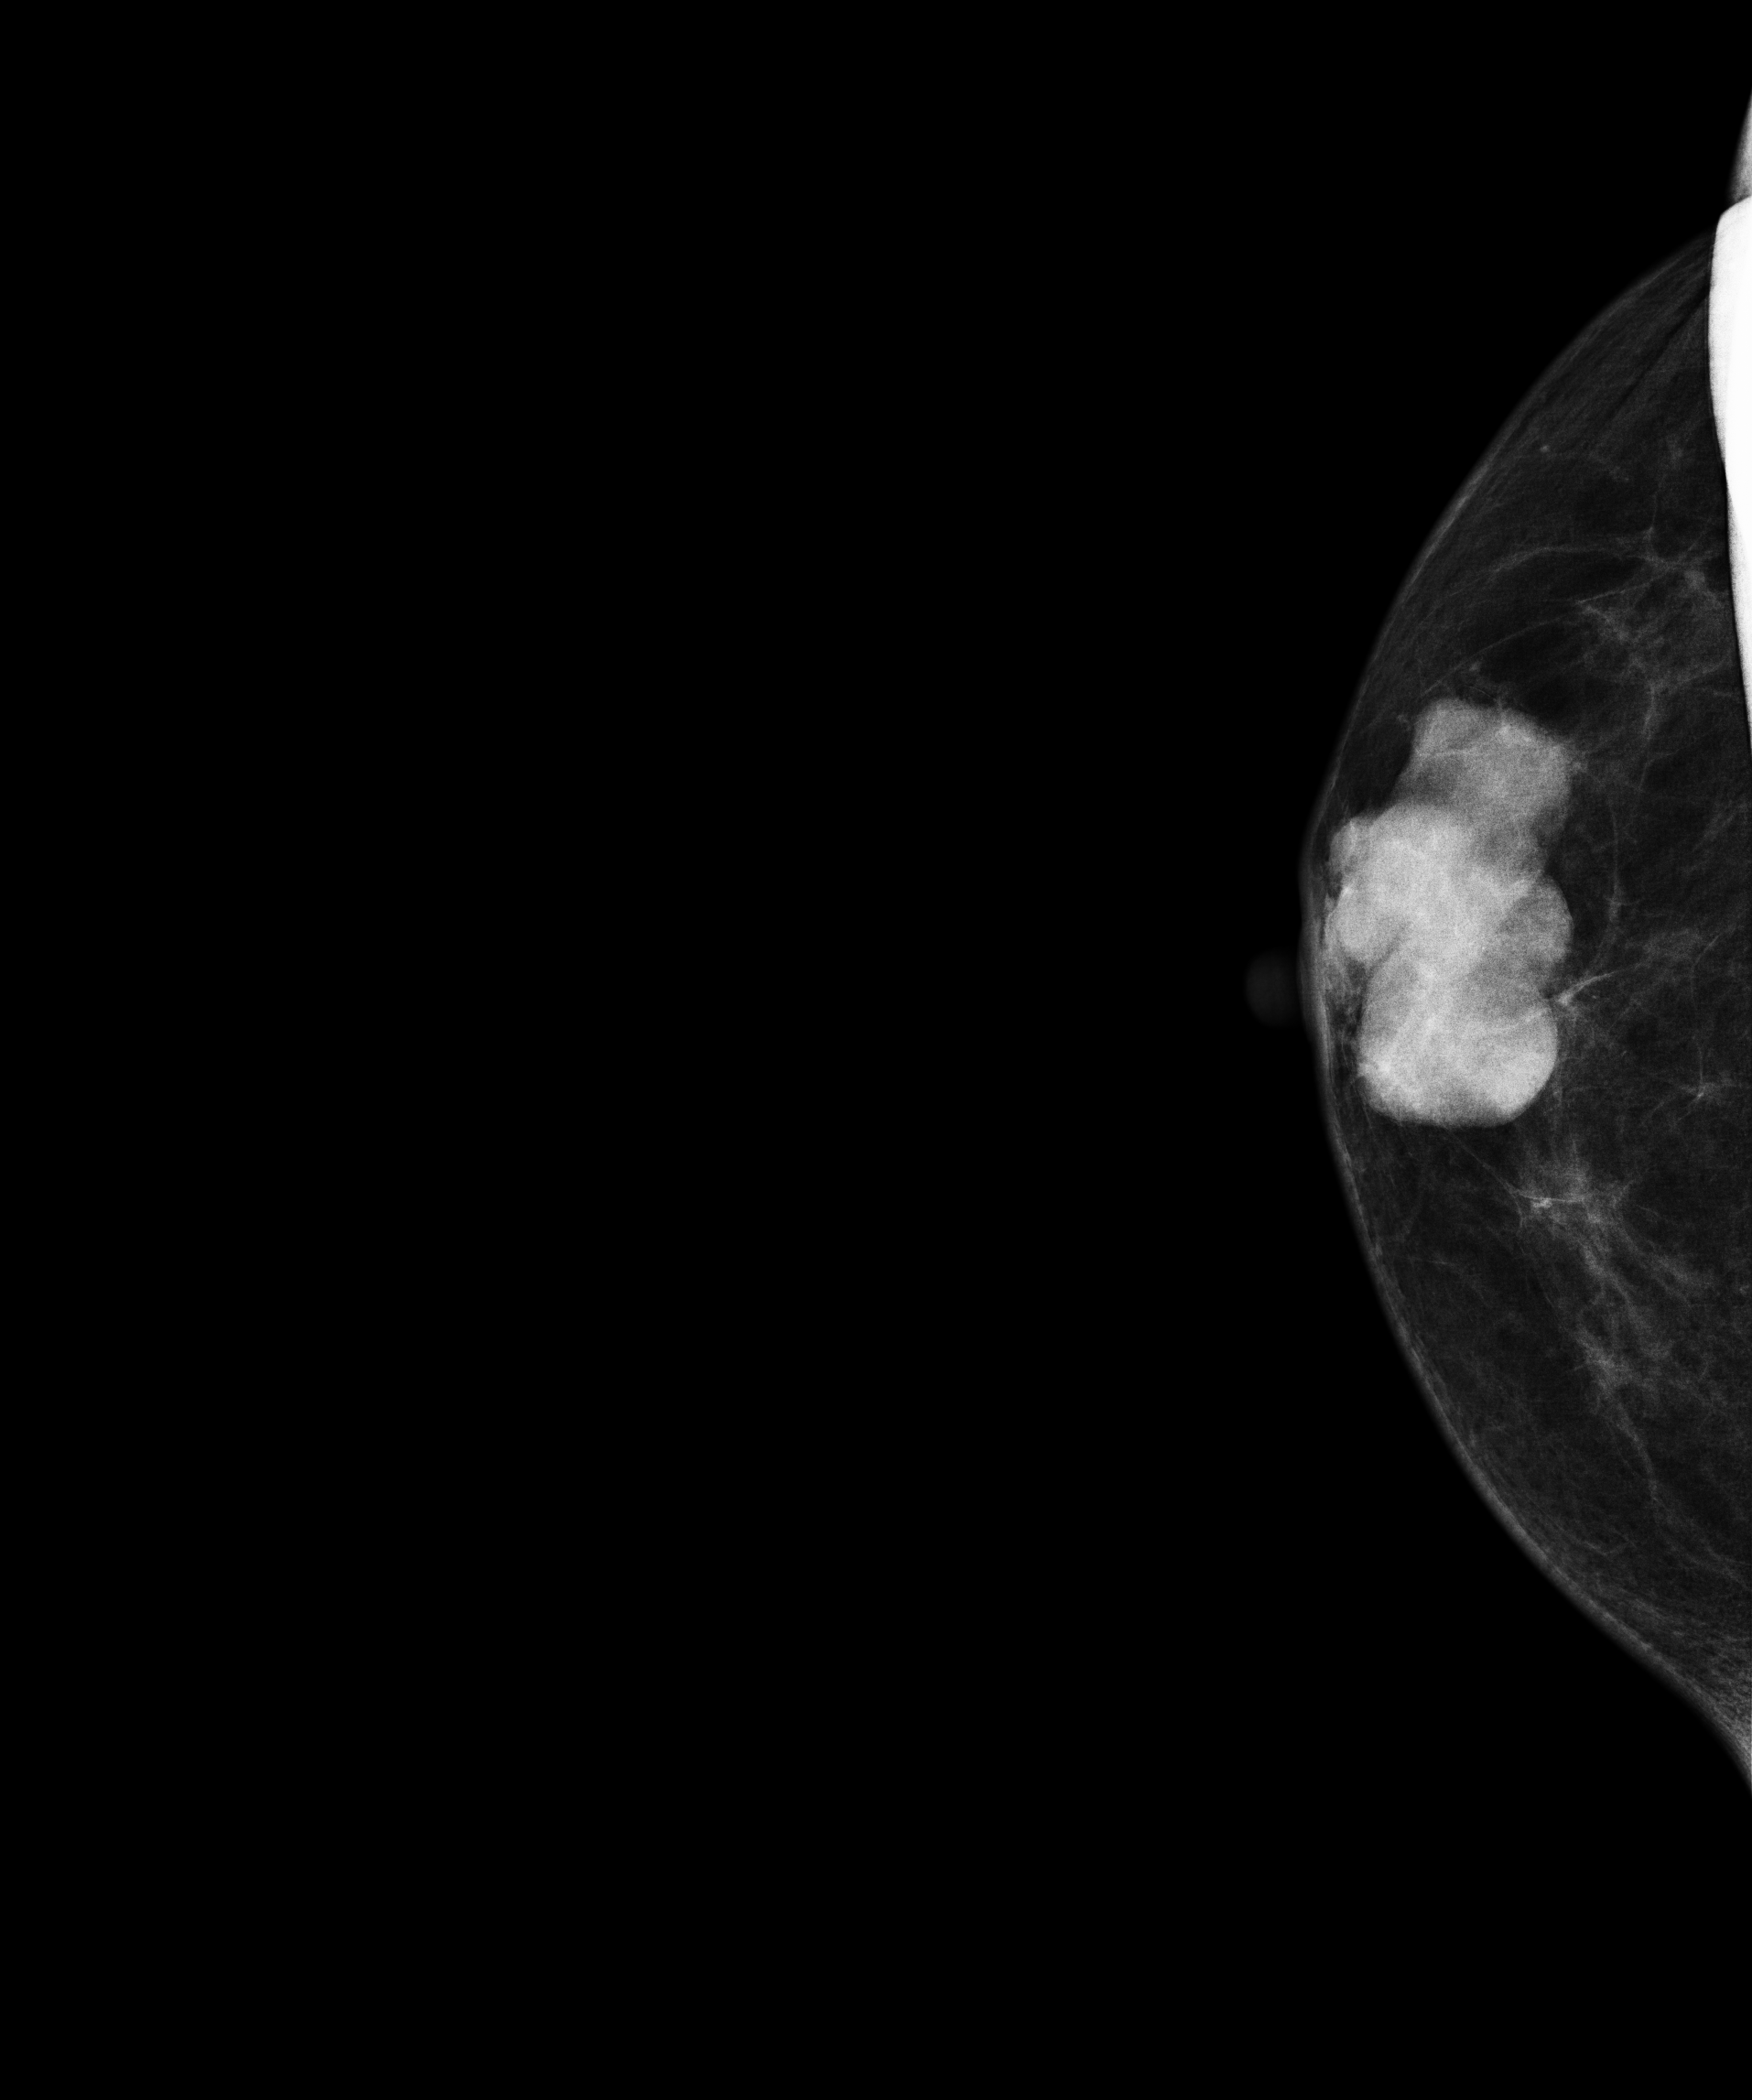
Mammogram — right CC. 57-year-old patient.
This breast has a mass, biopsy-confirmed malignant.